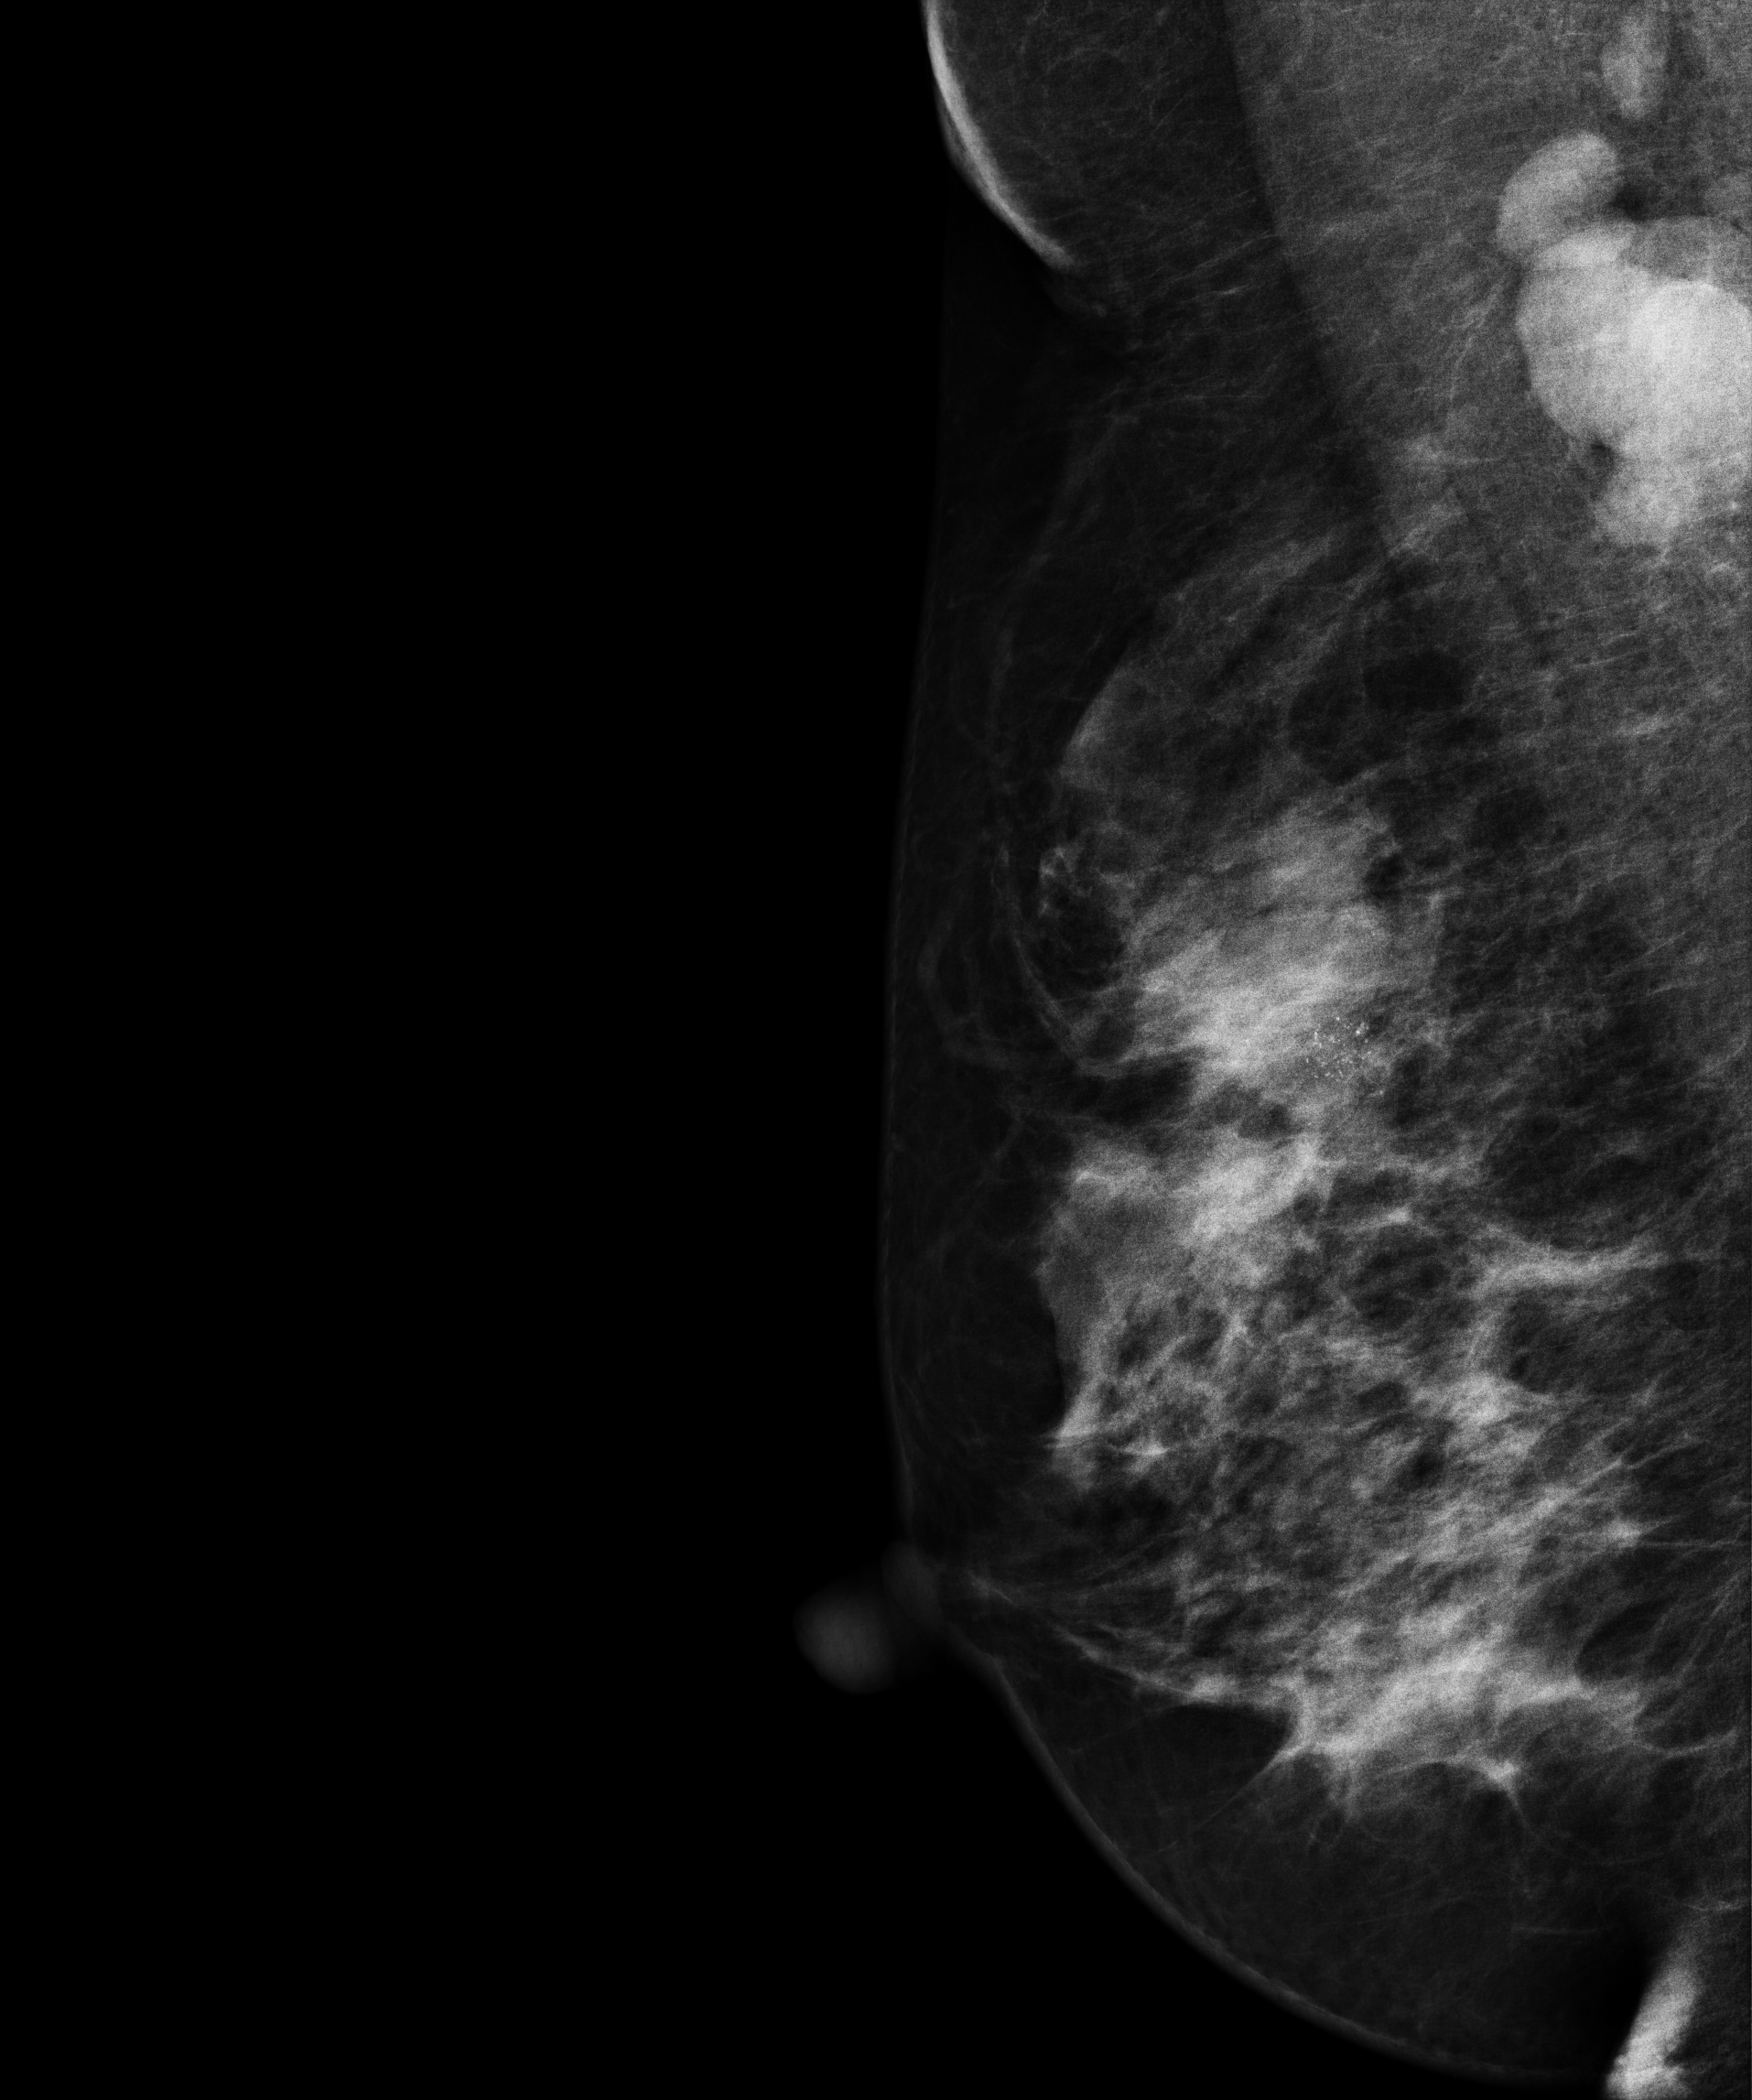
Mammogram, right breast, MLO view. Patient age 45.
This breast has a mass and calcifications, biopsy-proven malignant. Molecular subtype: luminal B.